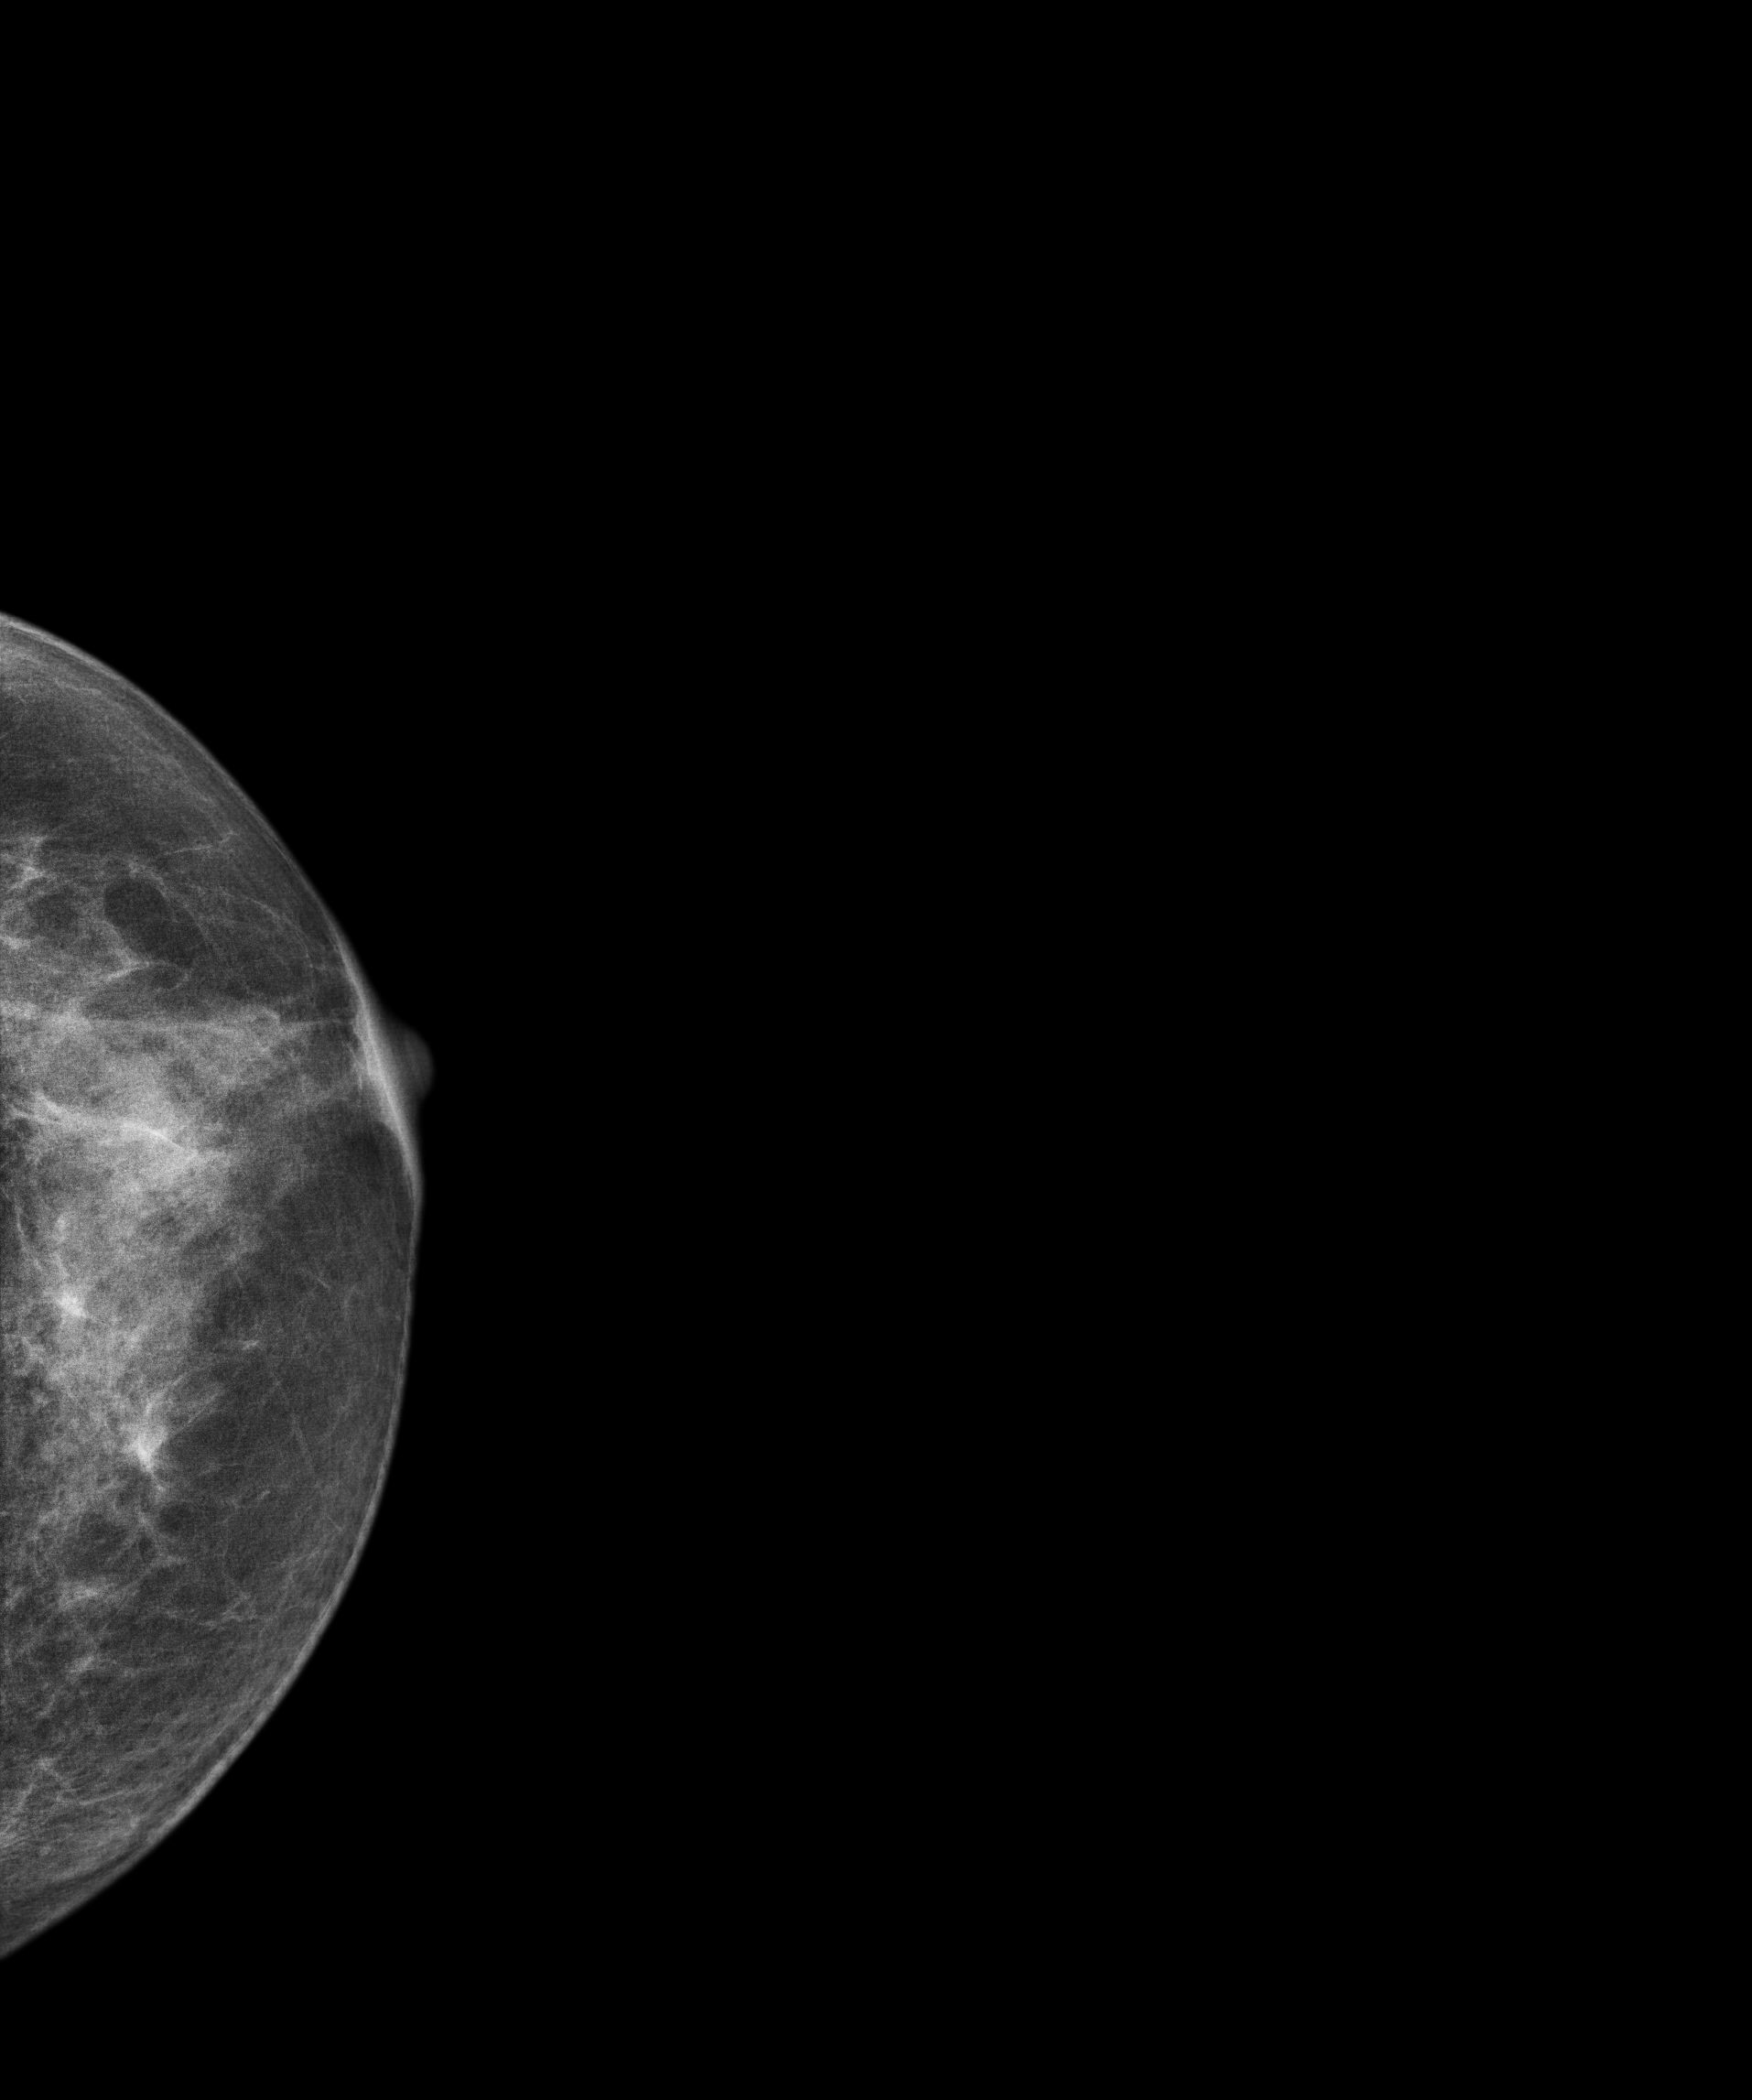
CC mammogram of the left breast. Patient age 57.
Contralateral breast — no documented abnormality on this side.